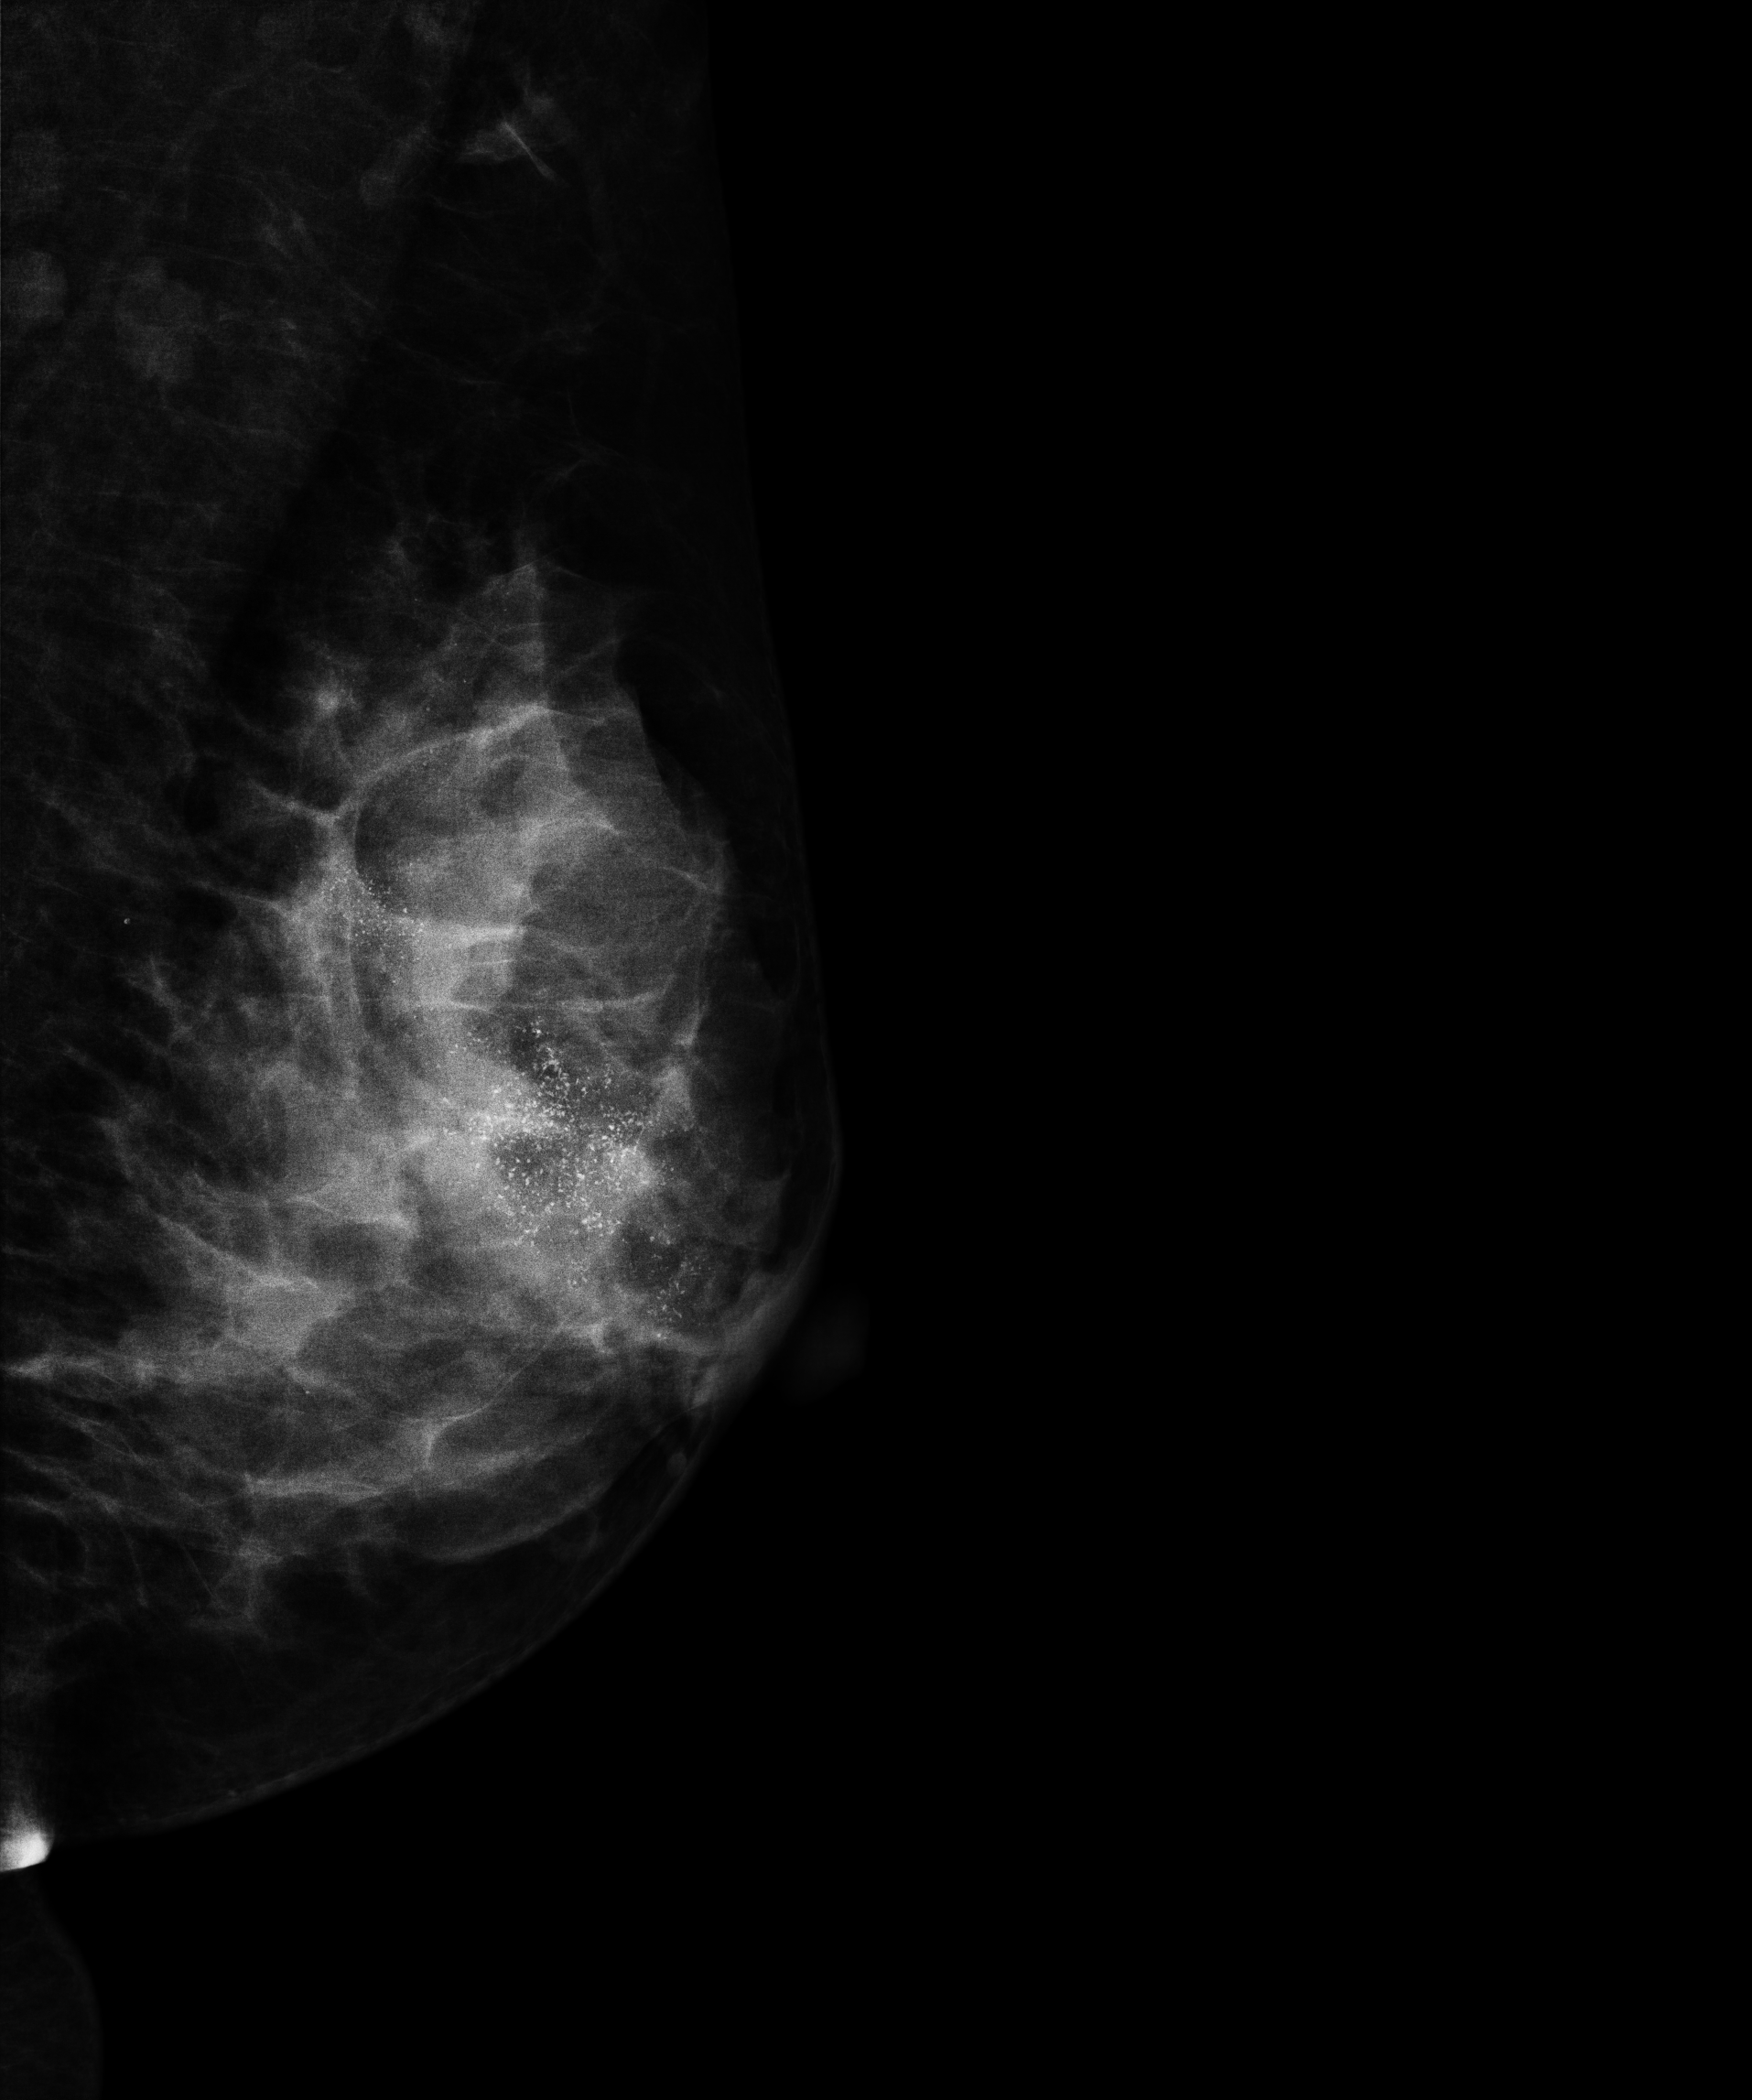
Left-breast mammogram, MLO. 47 y/o patient.
This breast has calcifications, pathology-confirmed malignant. Molecular subtype: HER2-enriched.